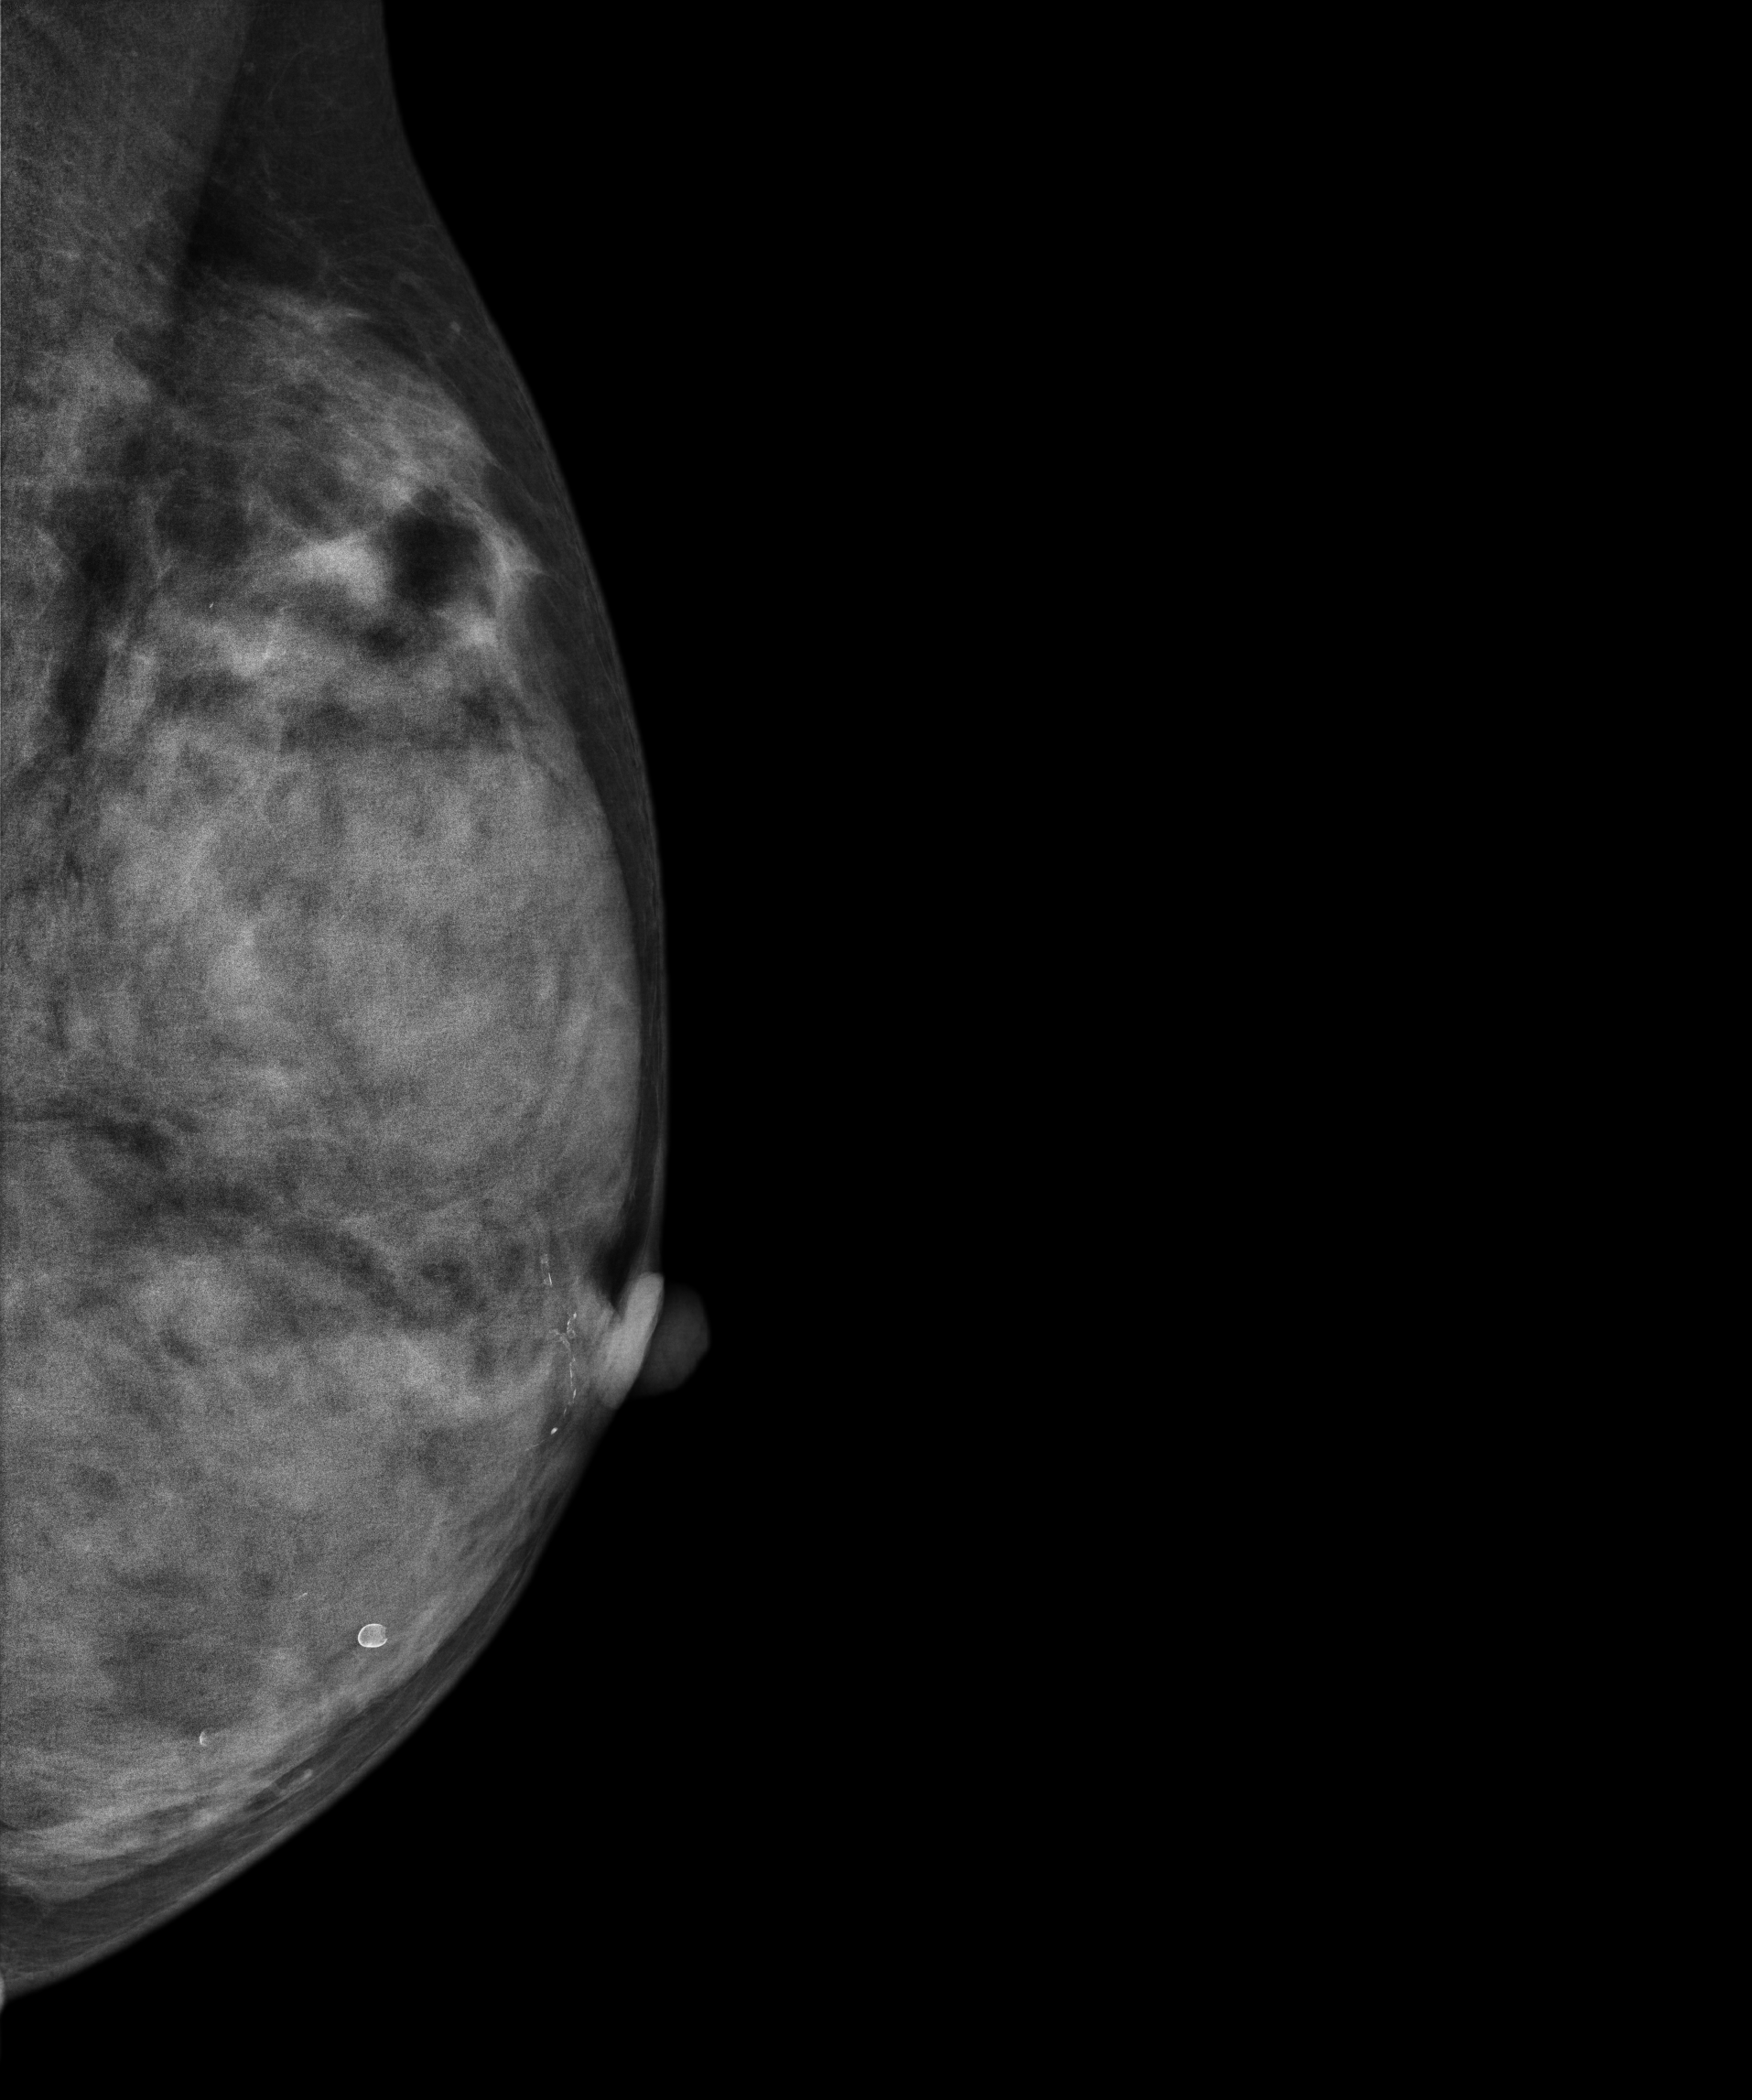
MLO mammogram of the left breast. 46 y/o patient.
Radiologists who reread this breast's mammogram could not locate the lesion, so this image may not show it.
This breast has calcifications, biopsy-confirmed benign.